Digital mammography. Right breast, MLO projection. 49 y/o patient.
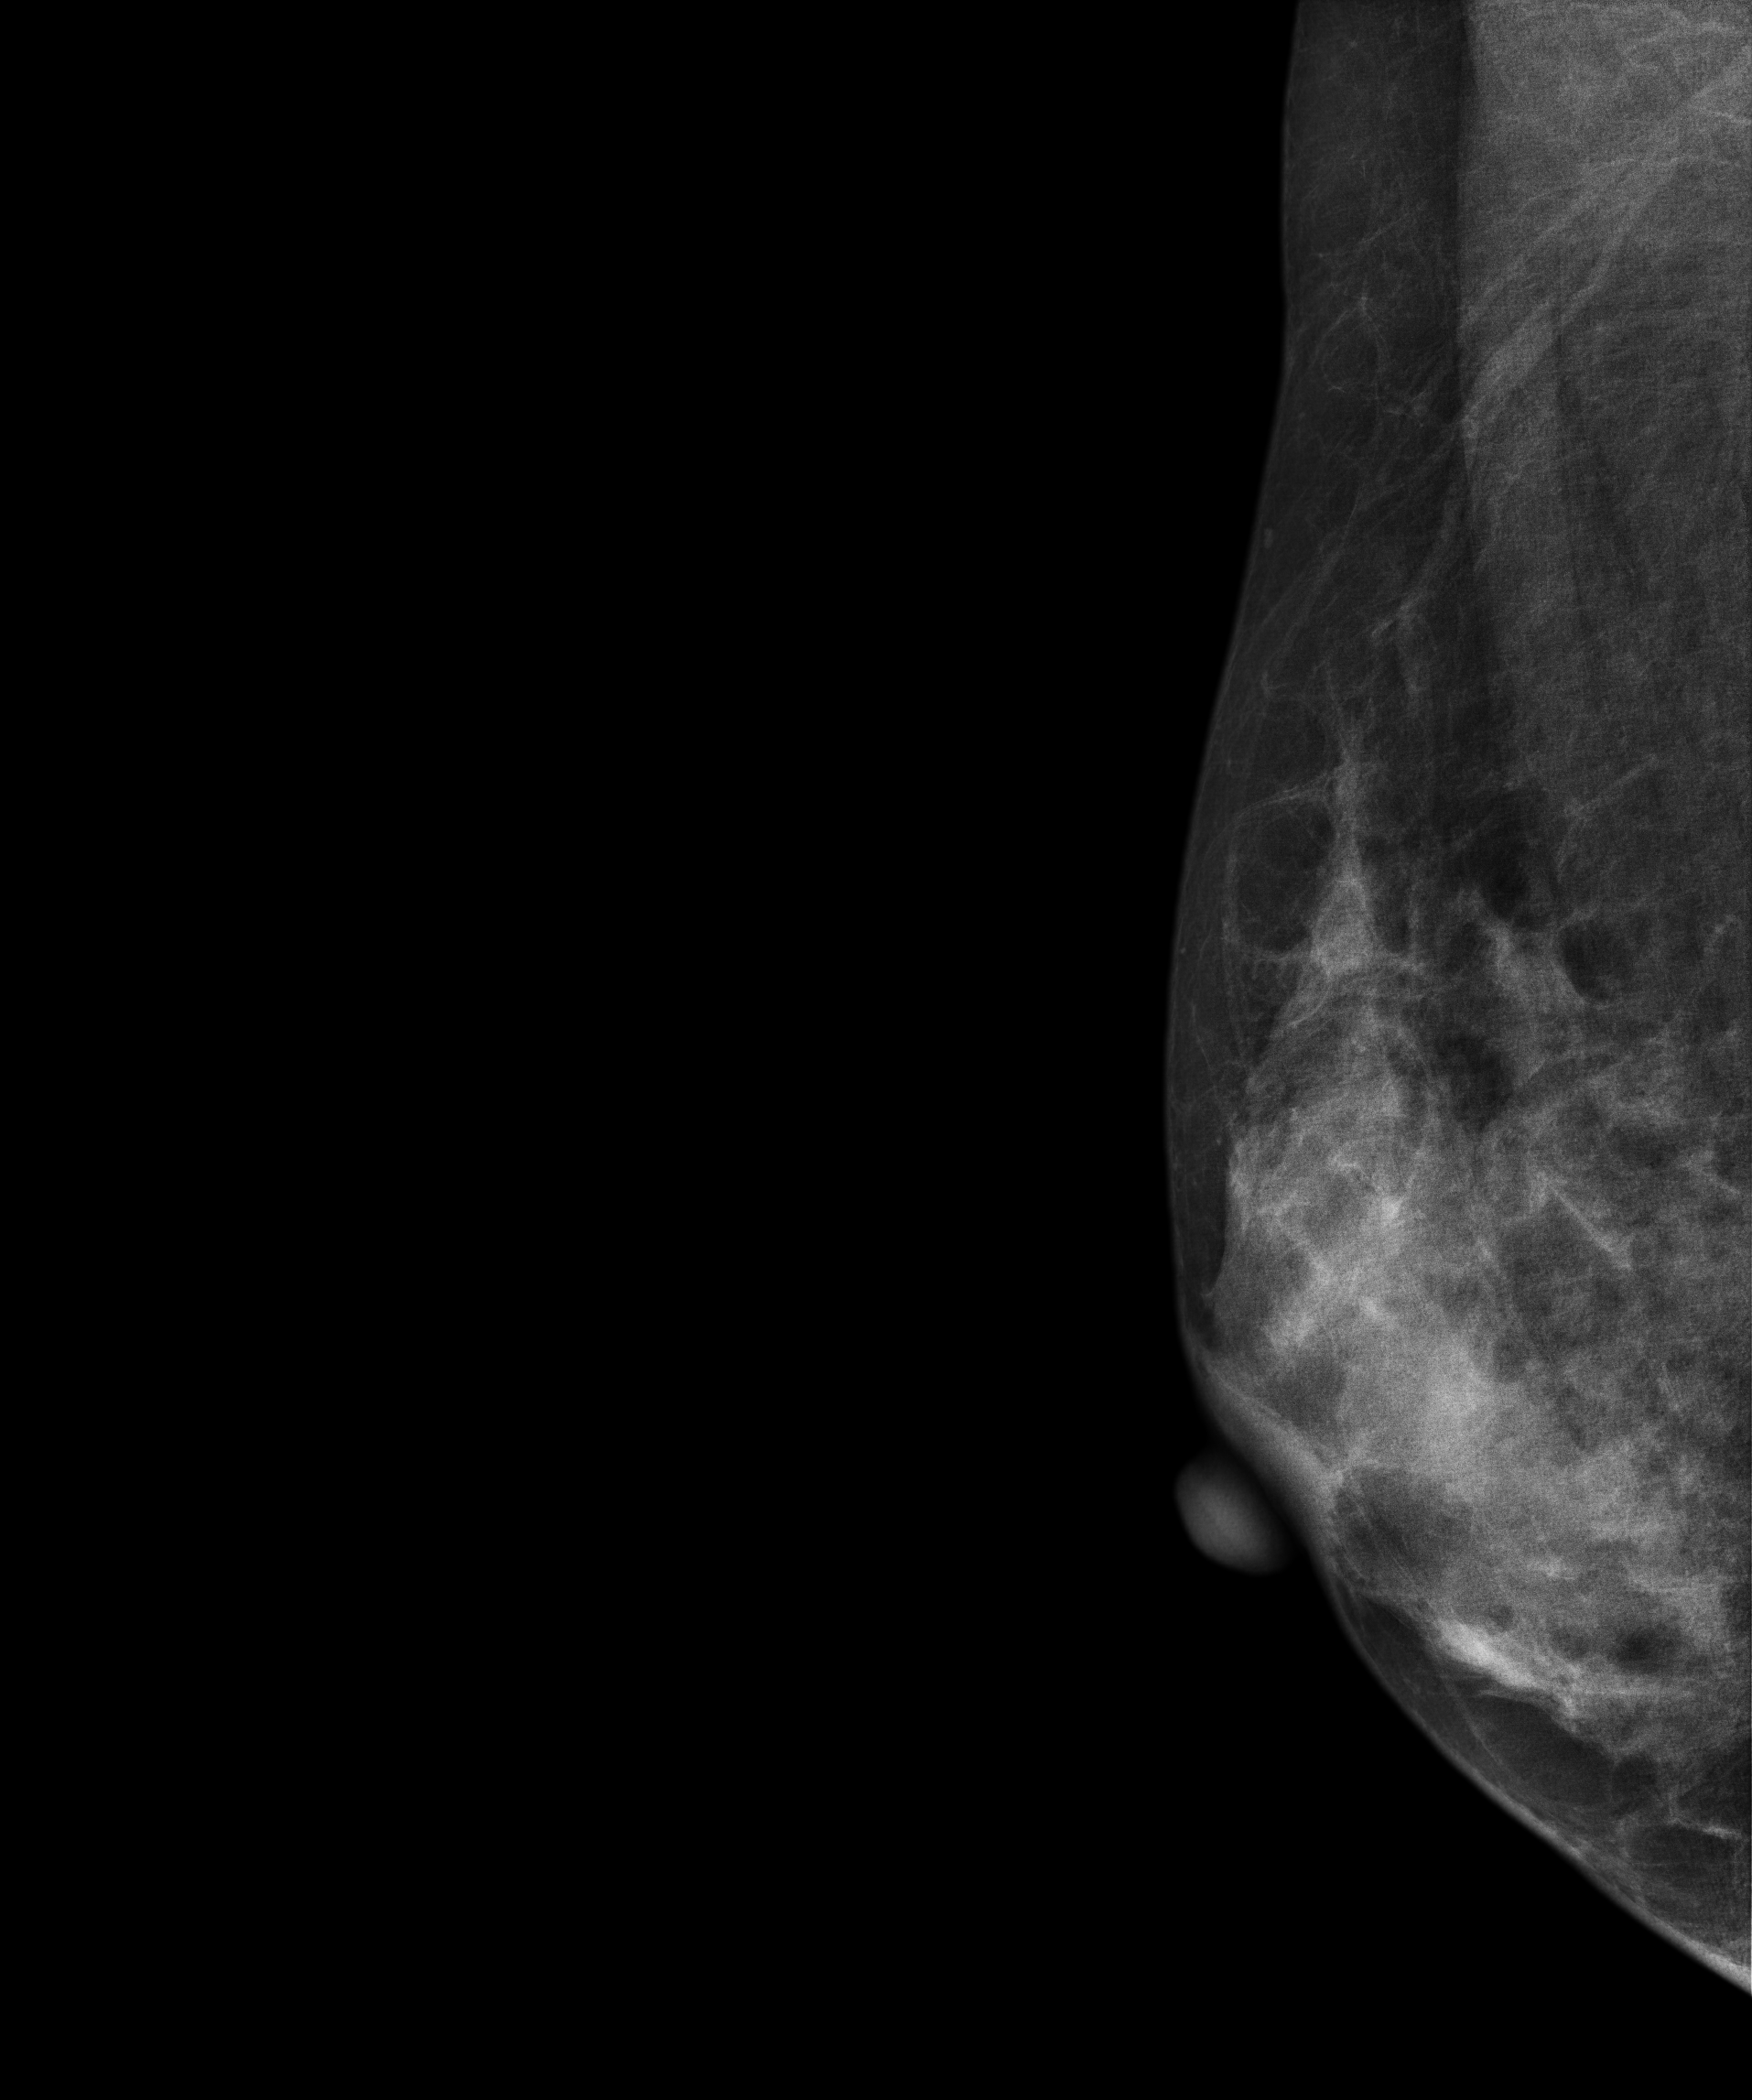
Contralateral breast — no documented abnormality on this side.